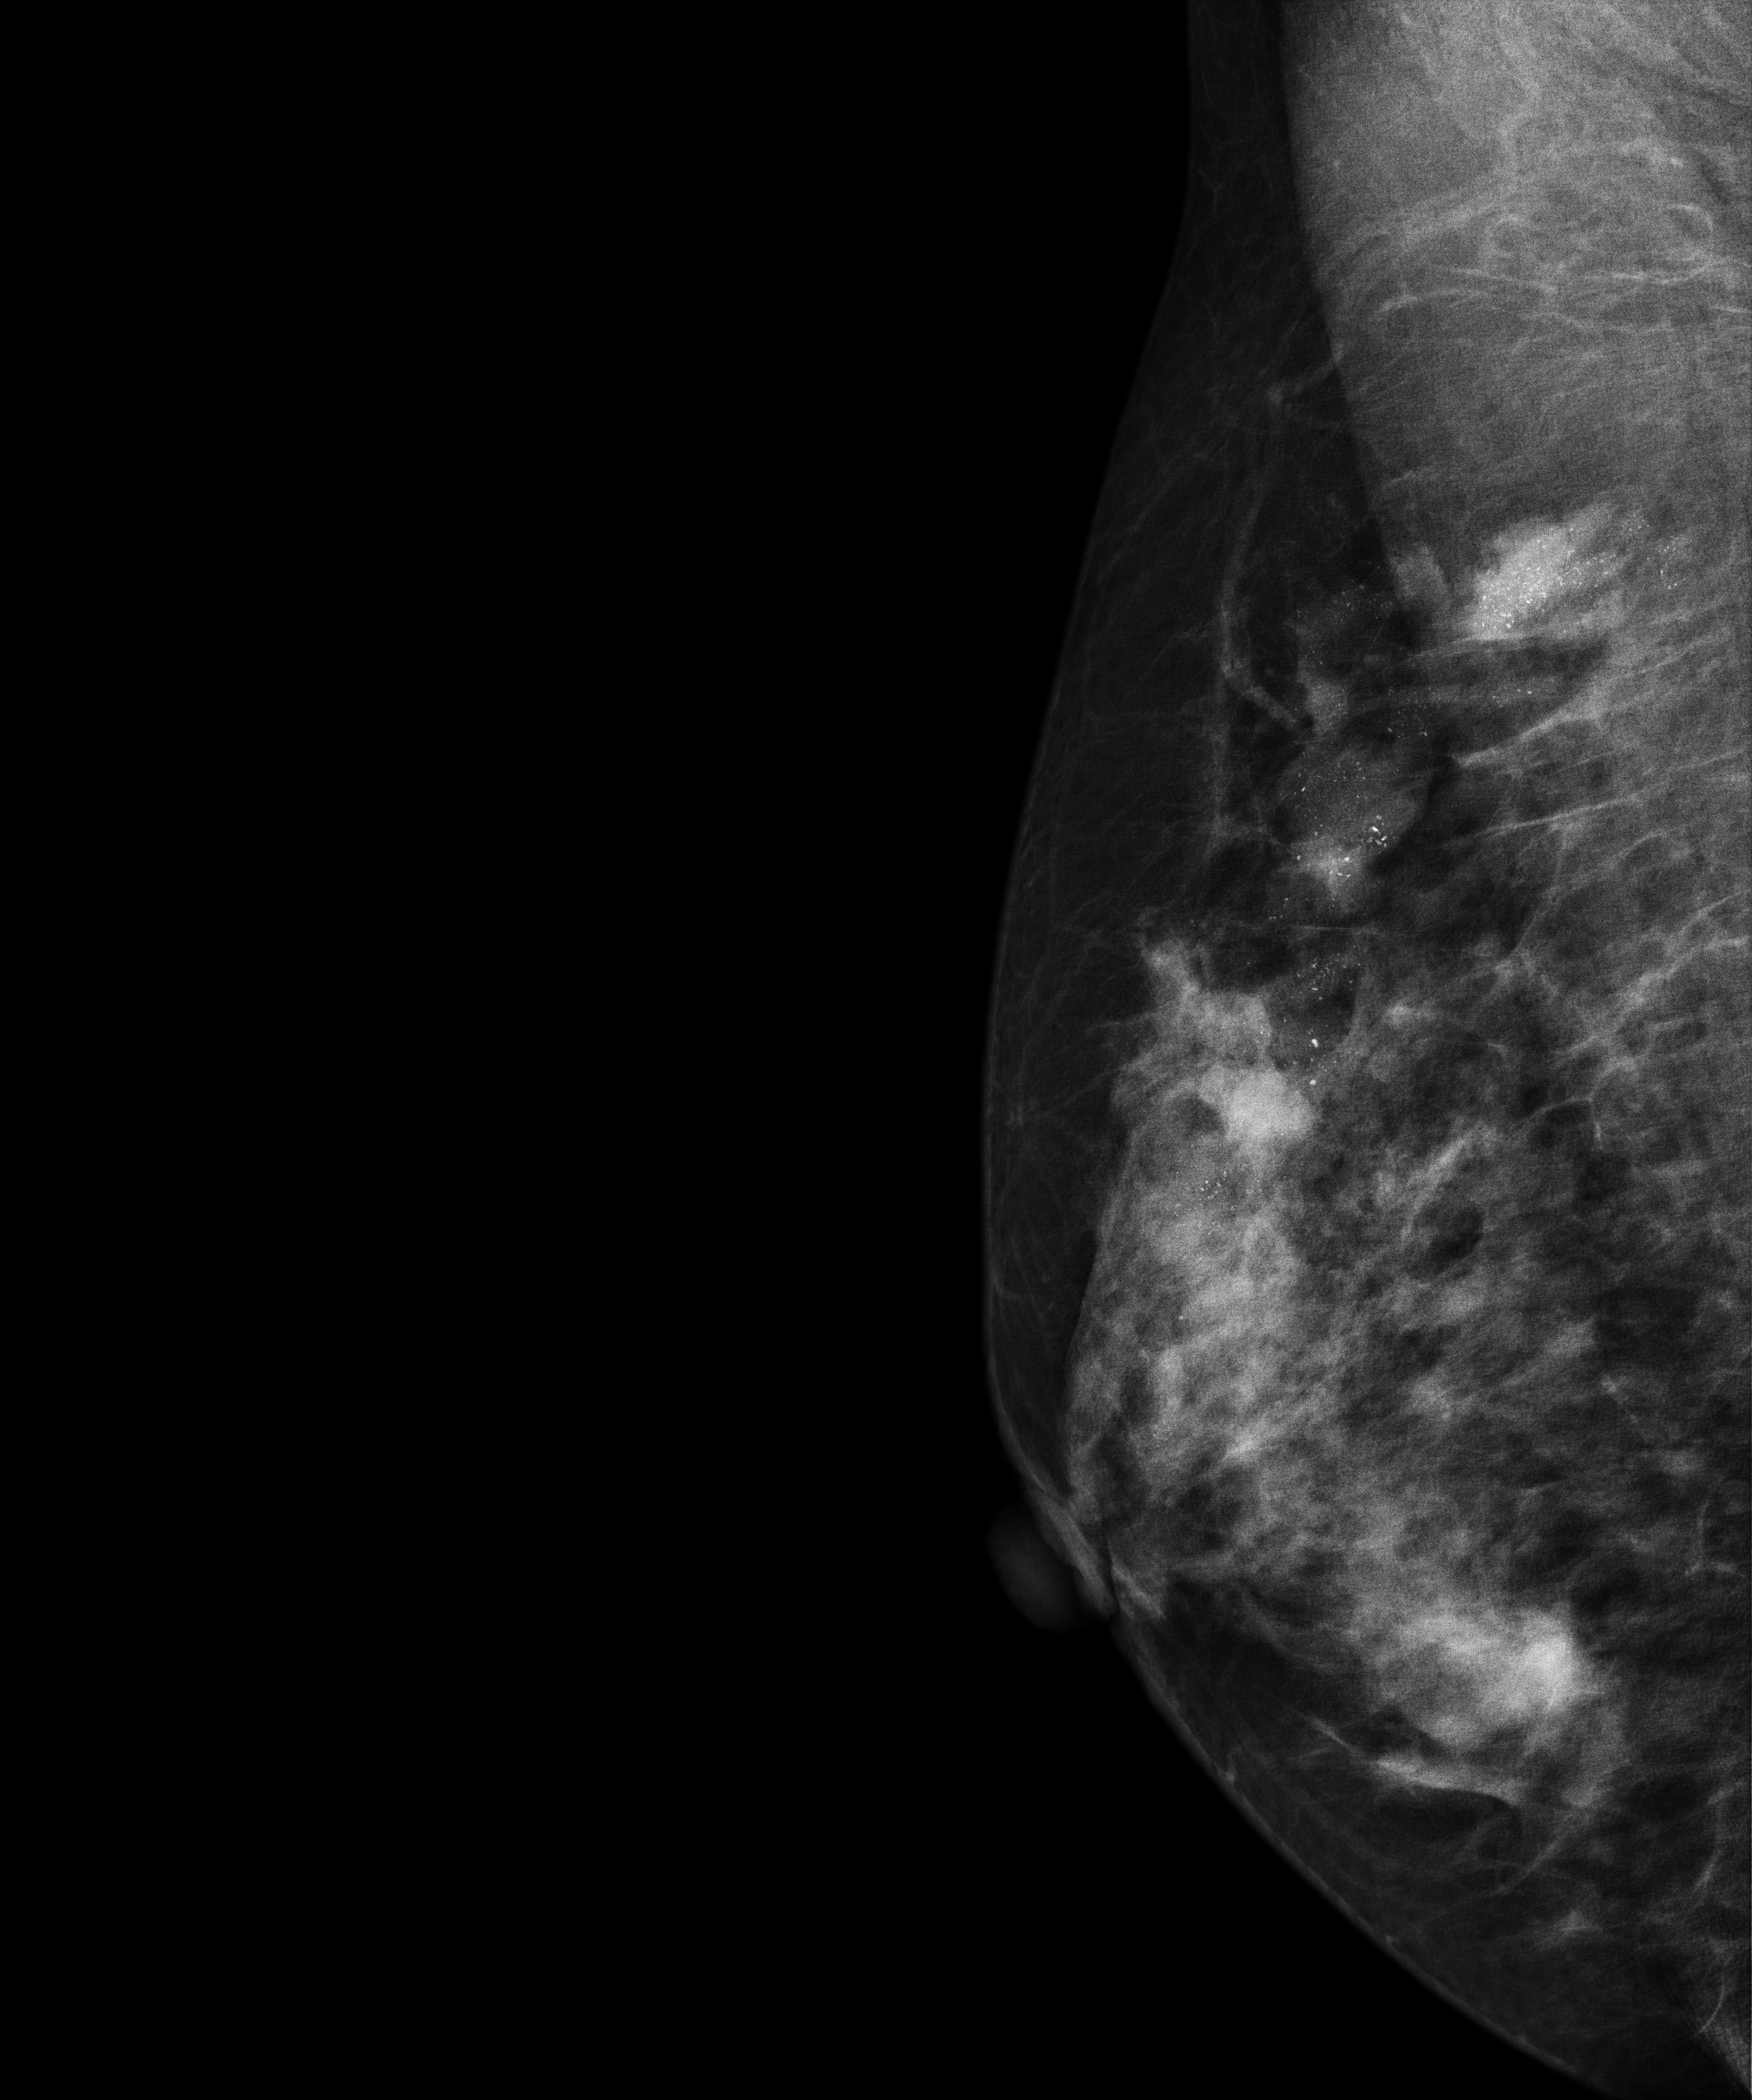
Medio-lateral oblique mammogram of the right breast. 51-year-old patient.
This breast has a mass and calcifications, biopsy-confirmed malignant.